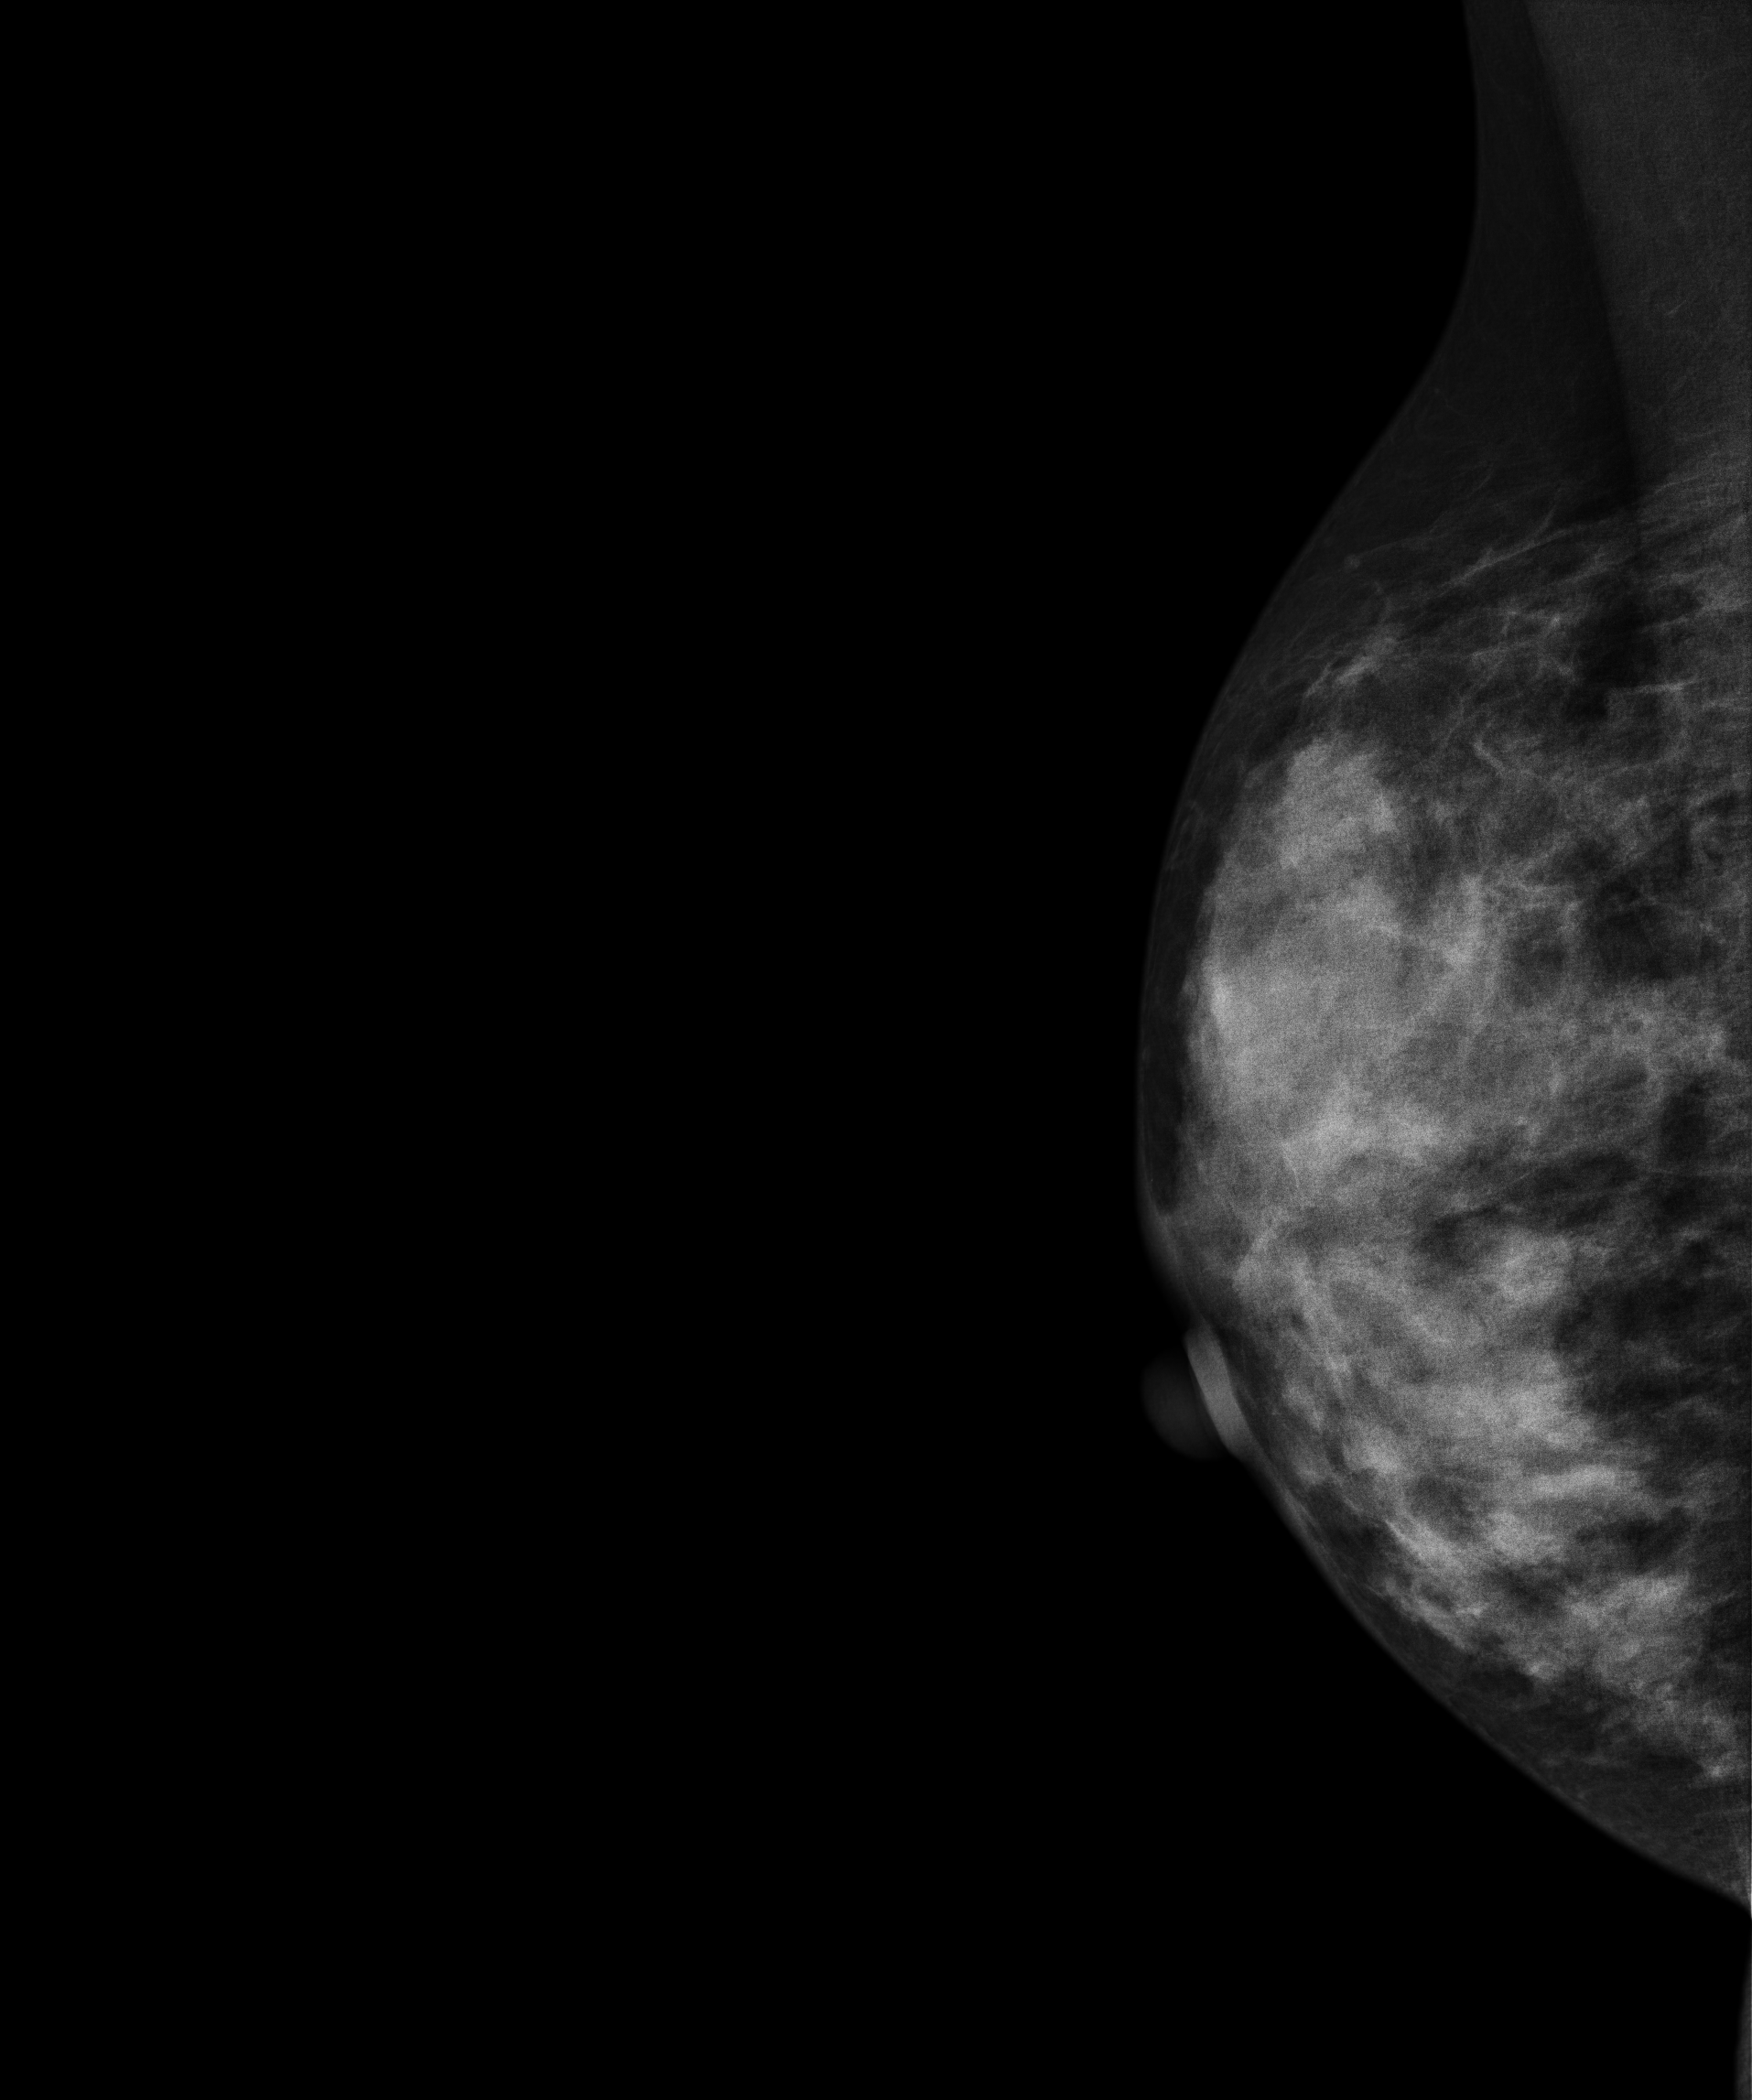
Digital mammography. Right breast, medio-lateral oblique projection. Patient age 37.
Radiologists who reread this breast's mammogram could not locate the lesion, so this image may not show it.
This breast has a mass, biopsy-proven benign.